Right-breast mammogram, medio-lateral oblique. Patient age 42.
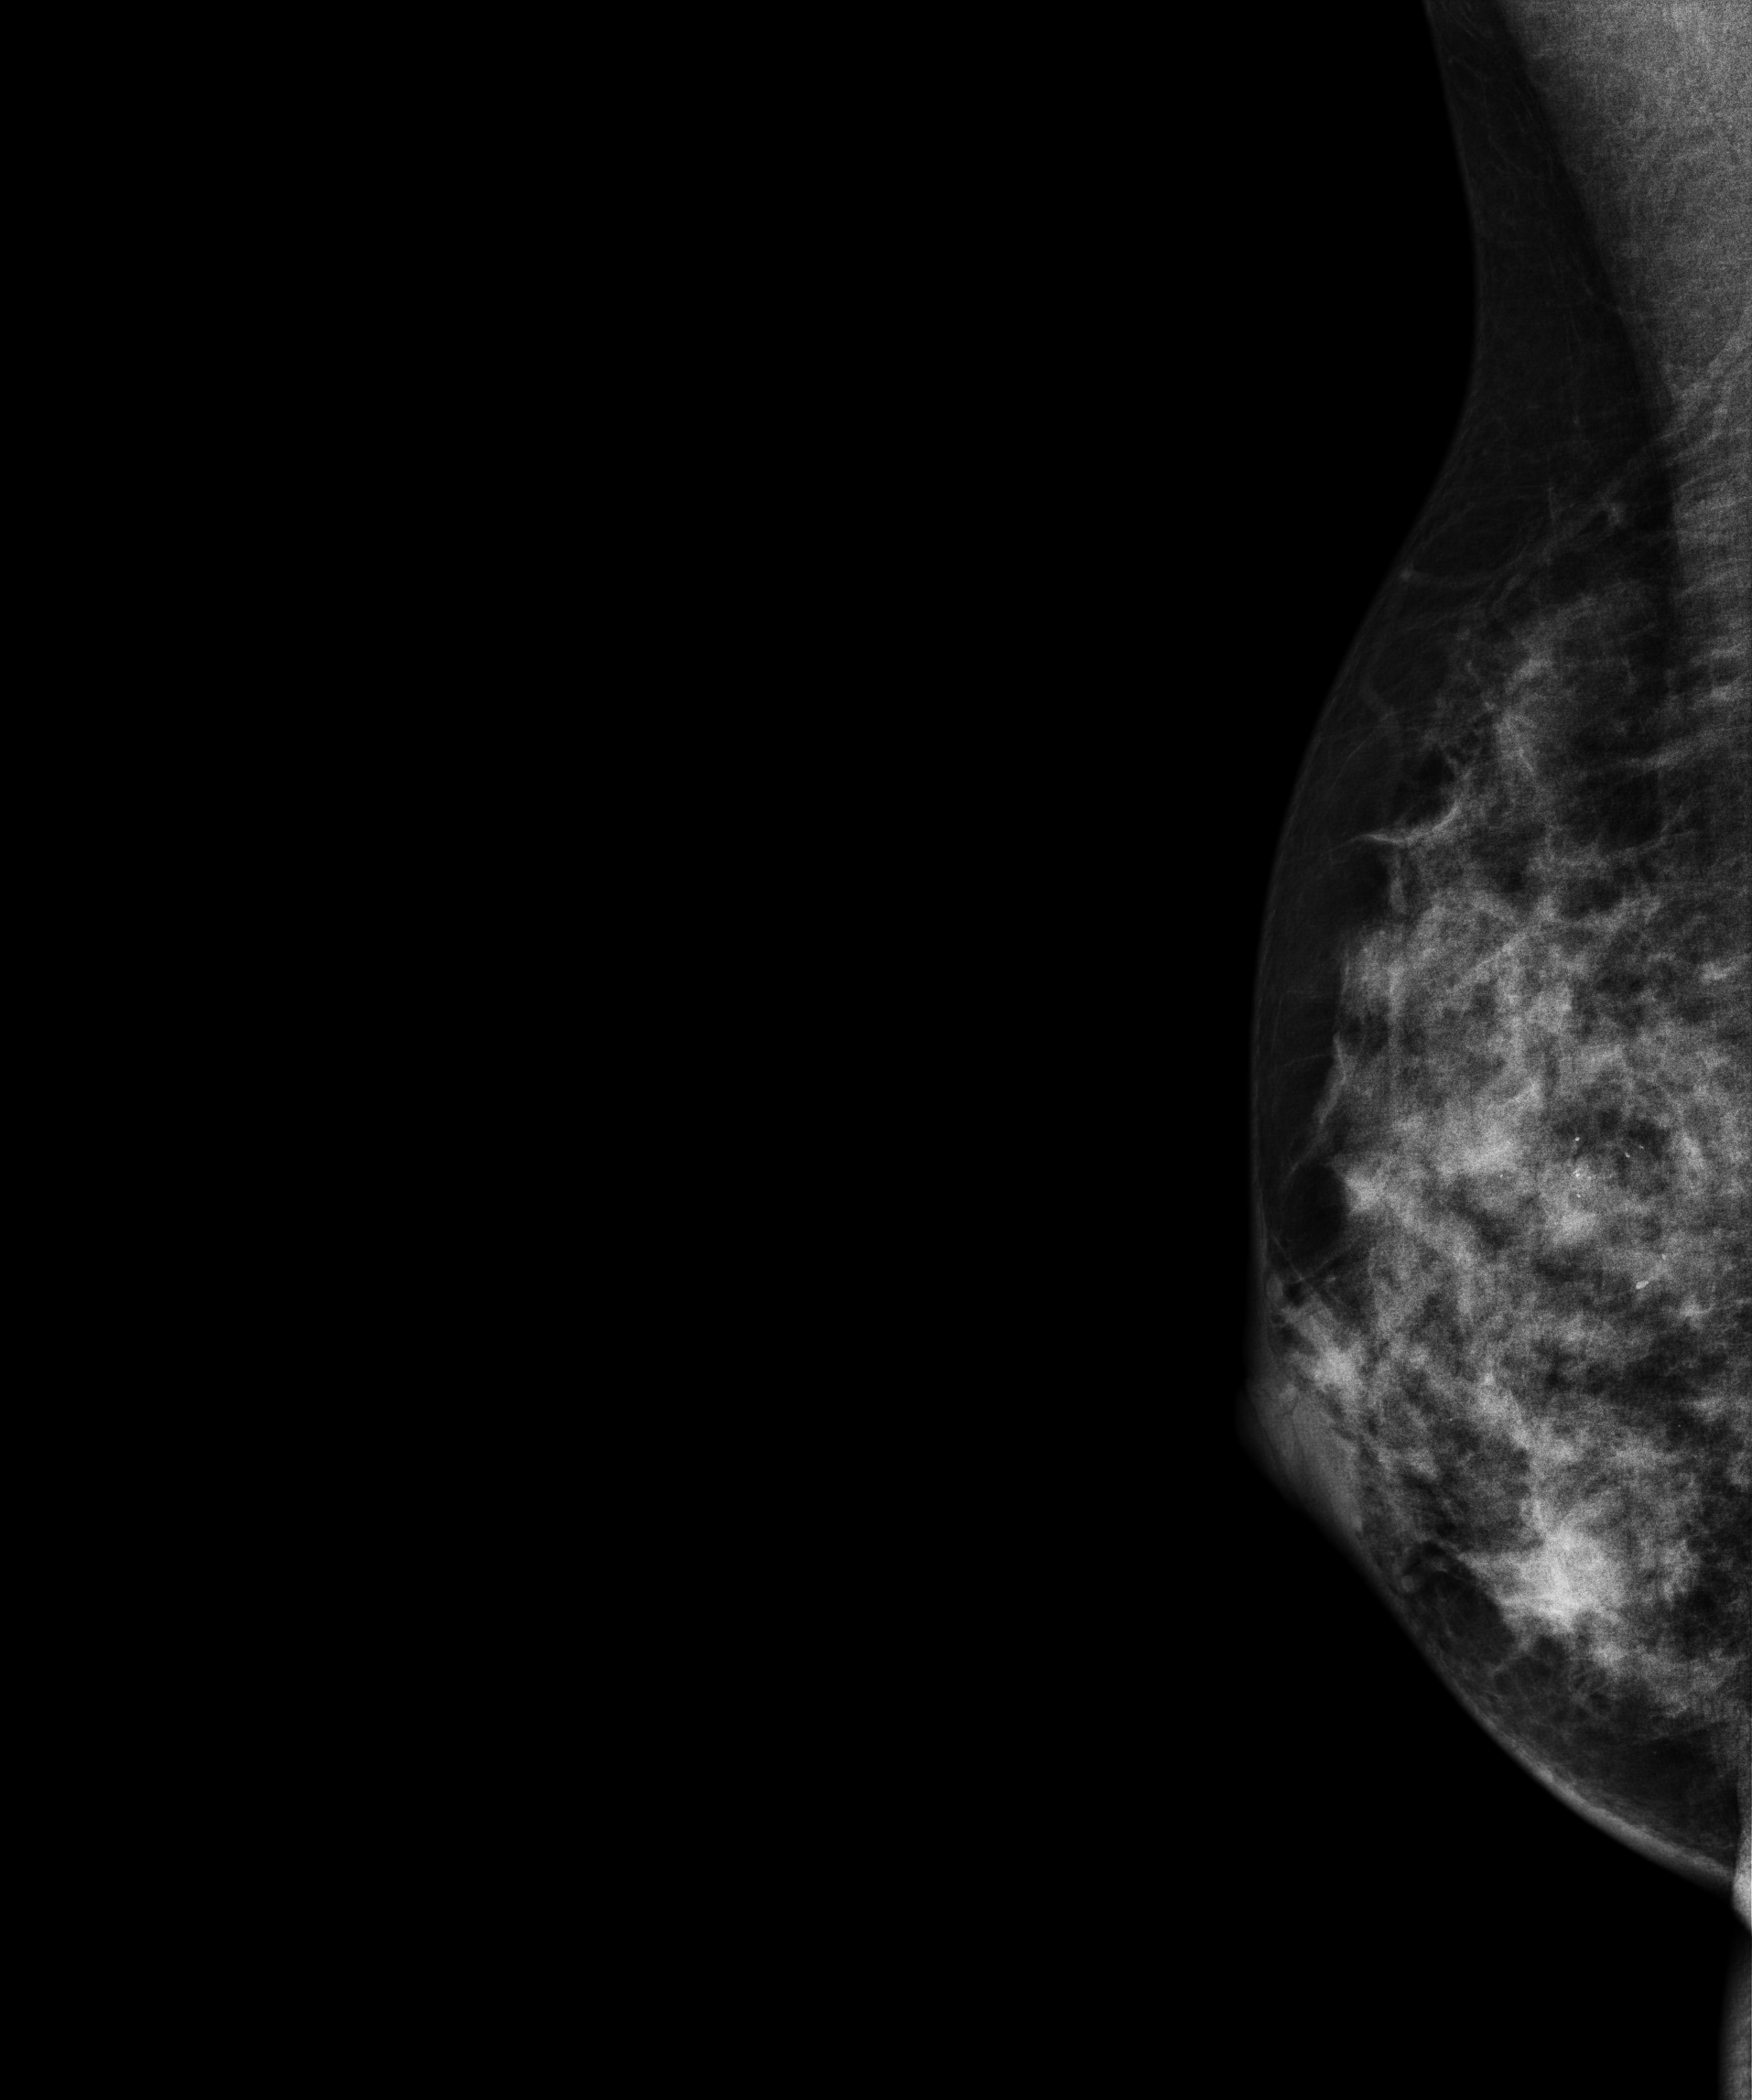
This breast has calcifications, histologically confirmed malignant.